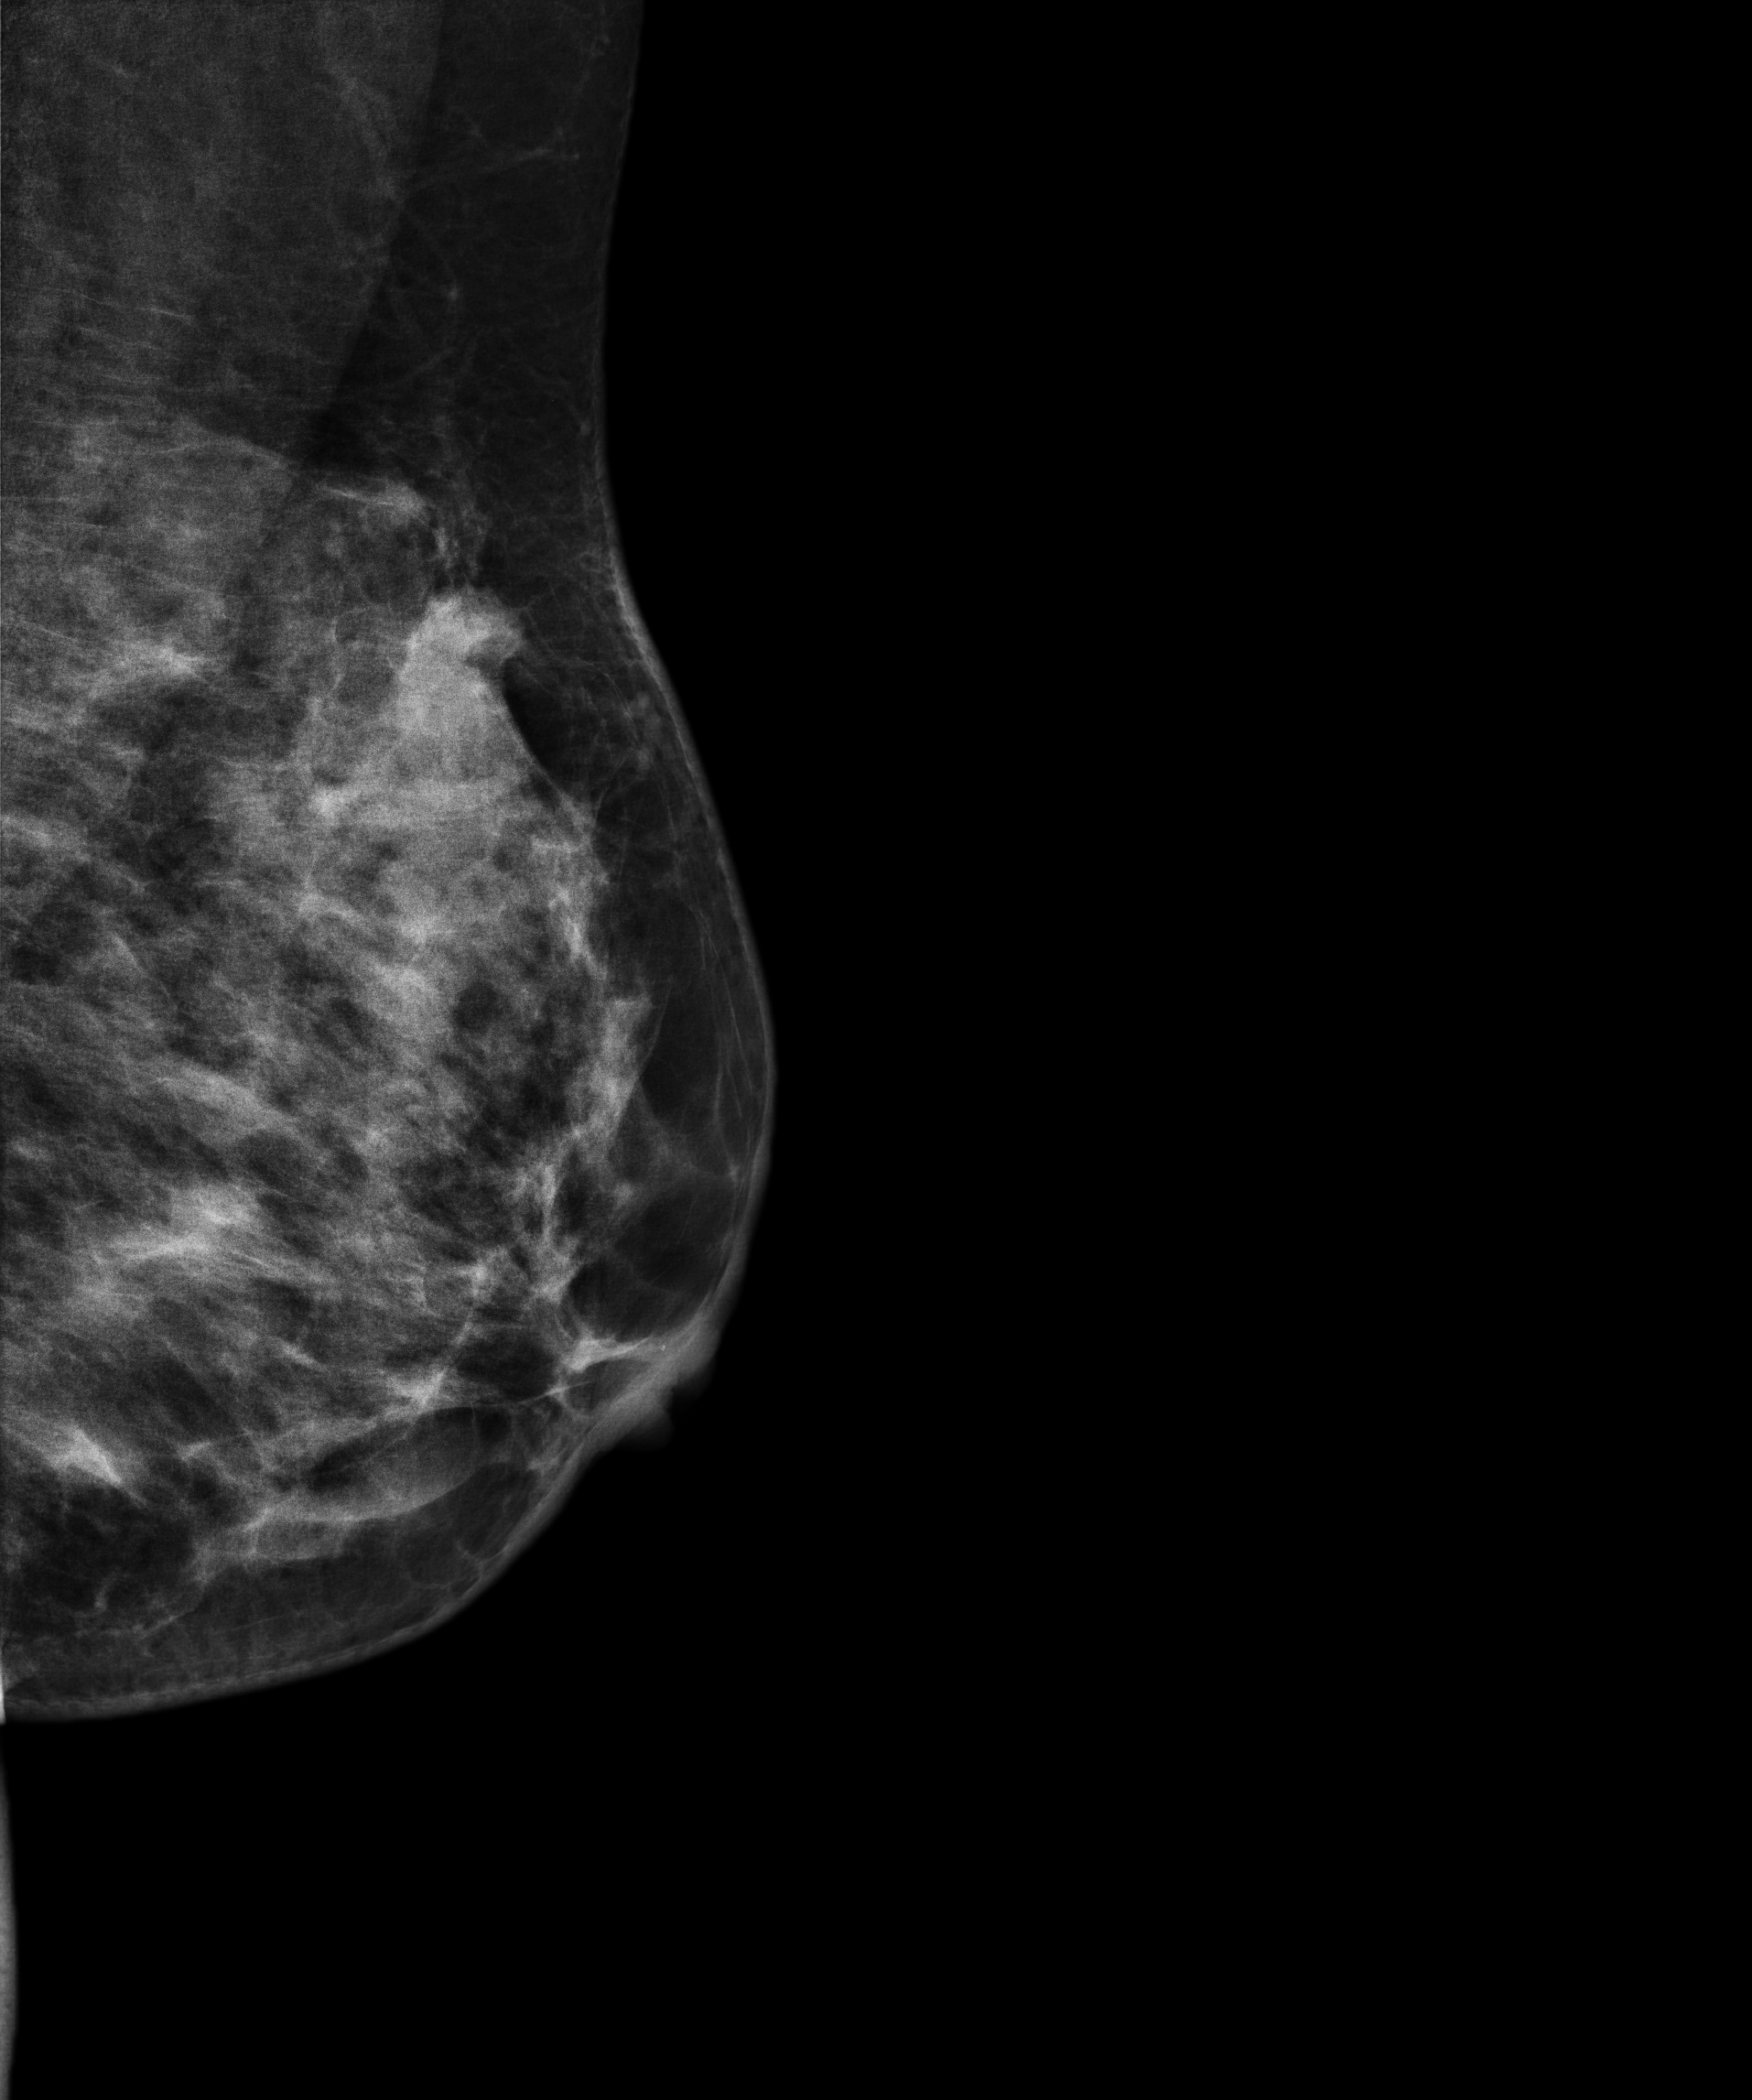
Mammogram — left MLO. 50 y/o patient.
This breast has a mass, biopsy-confirmed malignant.